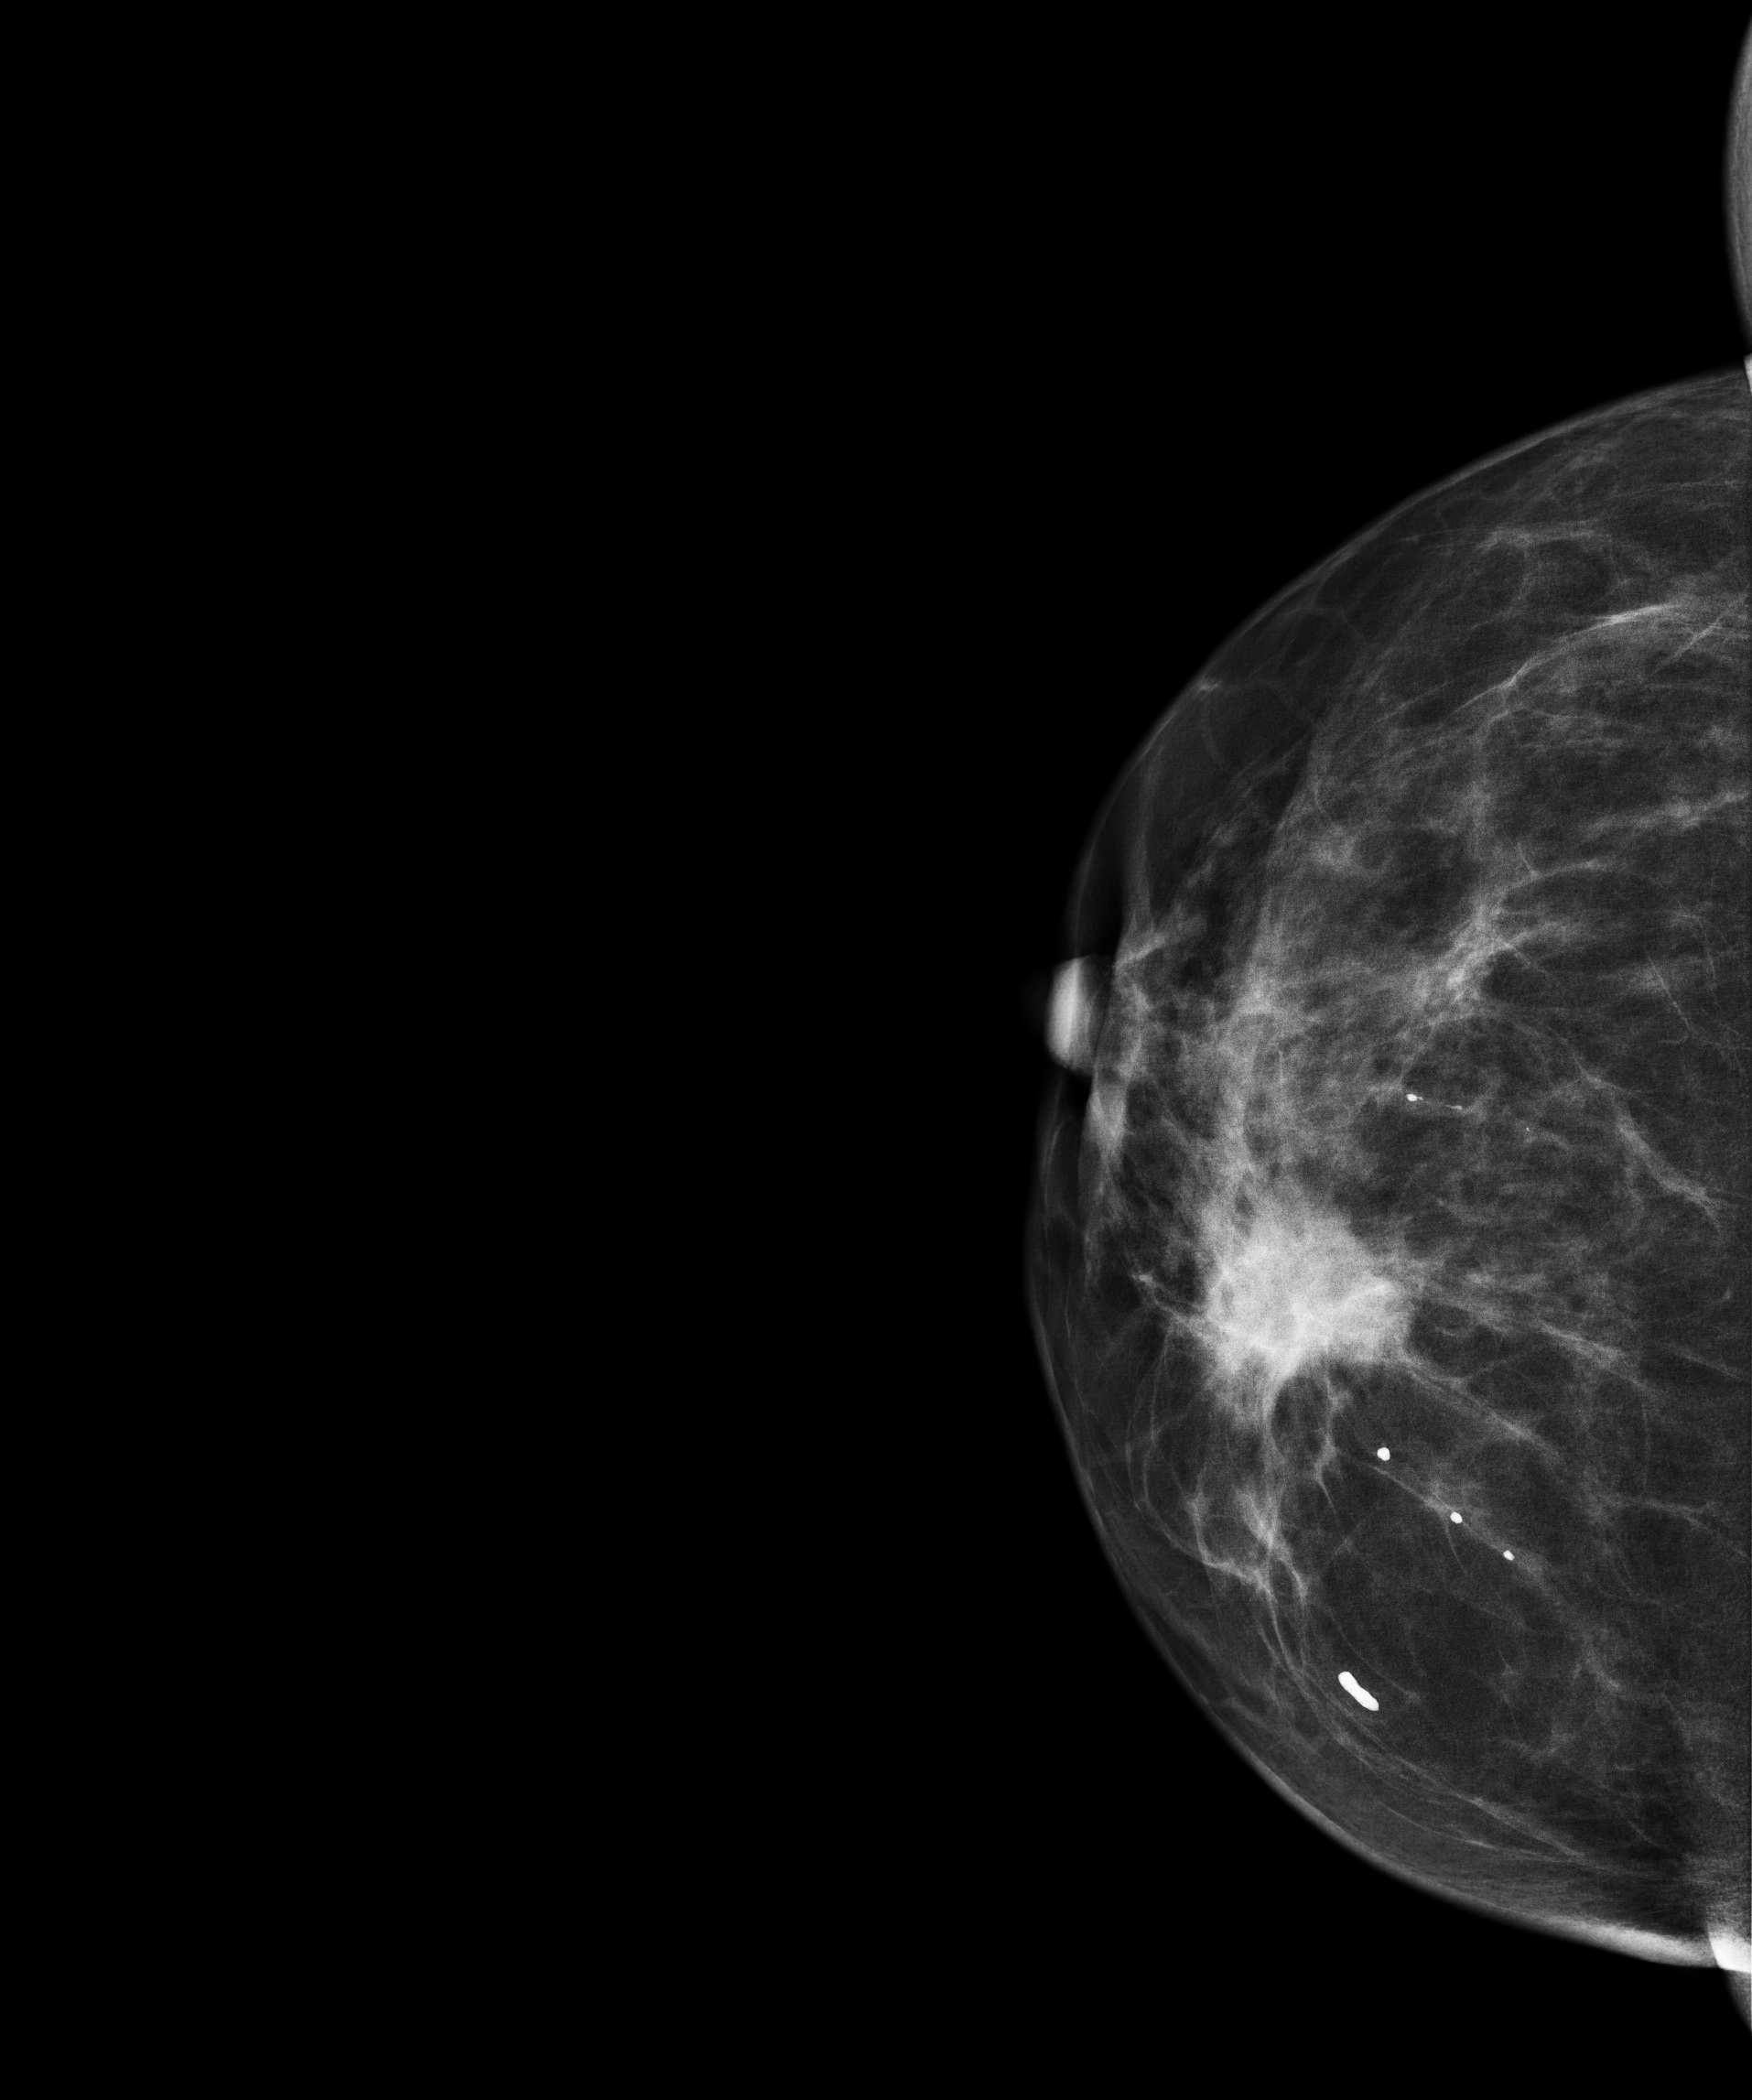
Digital mammography. Right breast, CC projection. Patient age 58.
This breast has a mass, biopsy-confirmed malignant.